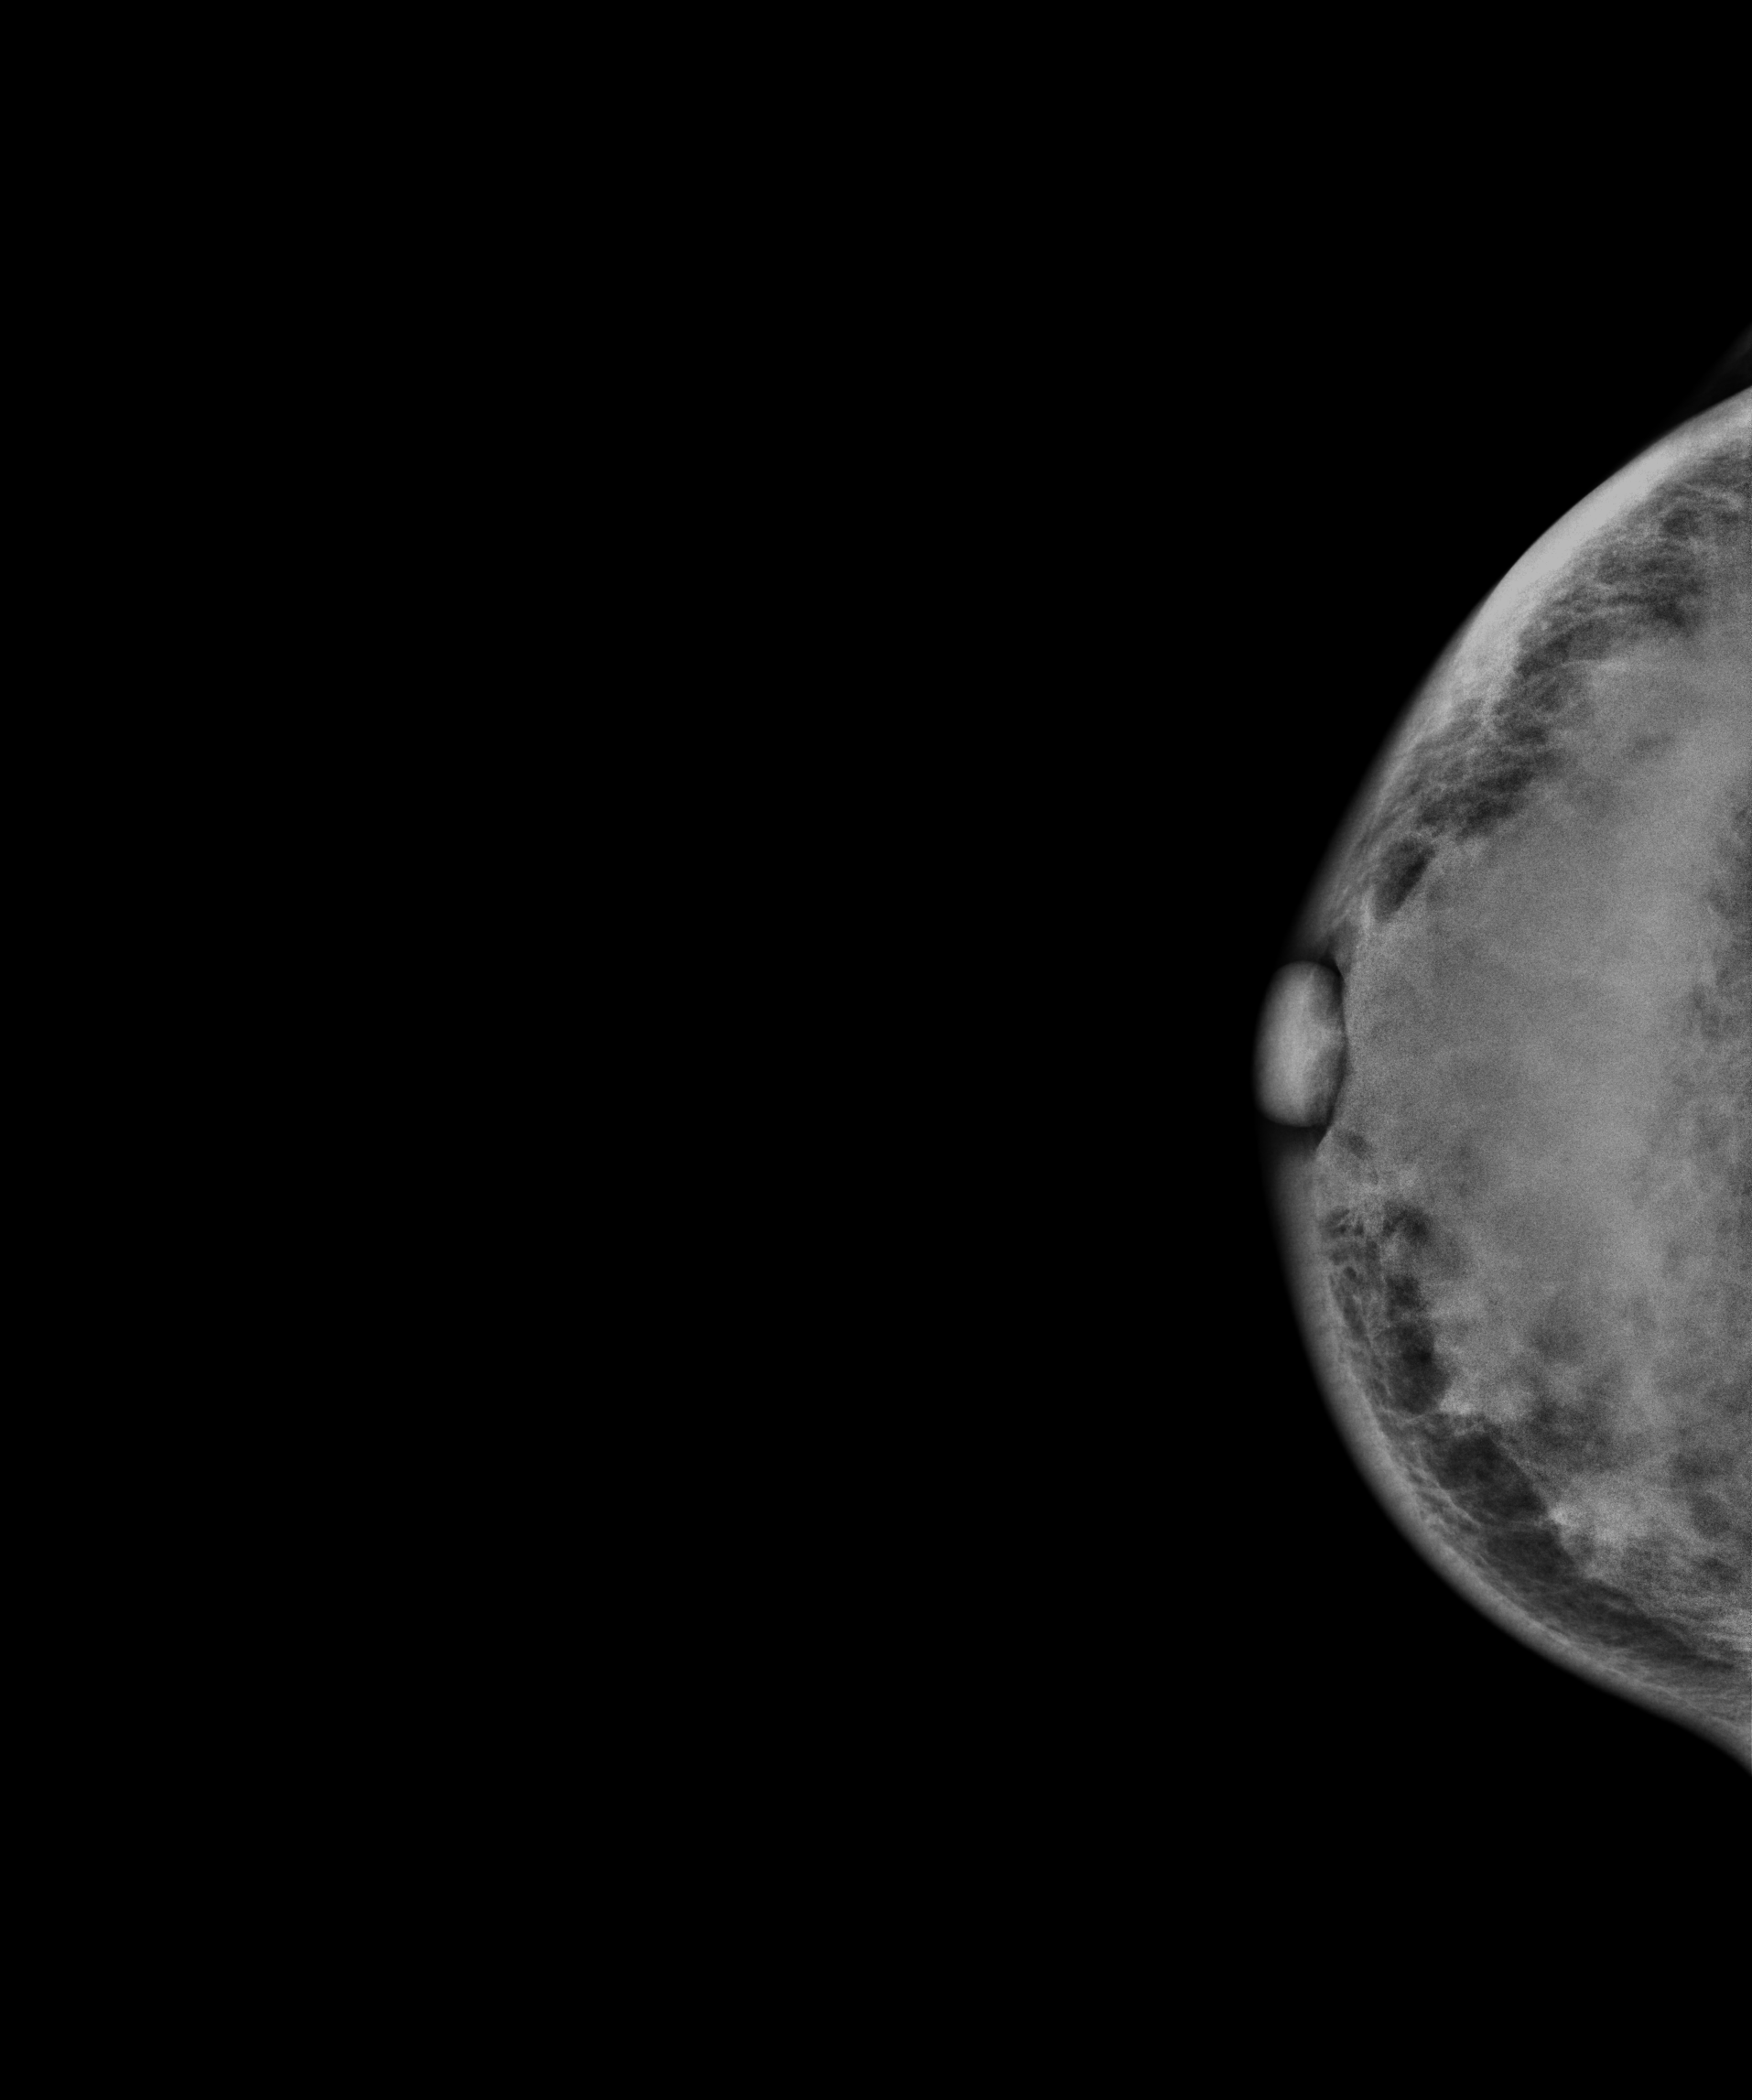
Digital mammography. Right breast, cranio-caudal projection. 30-year-old patient.
This breast has a mass, histologically confirmed malignant. Molecular subtype: luminal B.